CC mammogram of the right breast. 34 y/o patient.
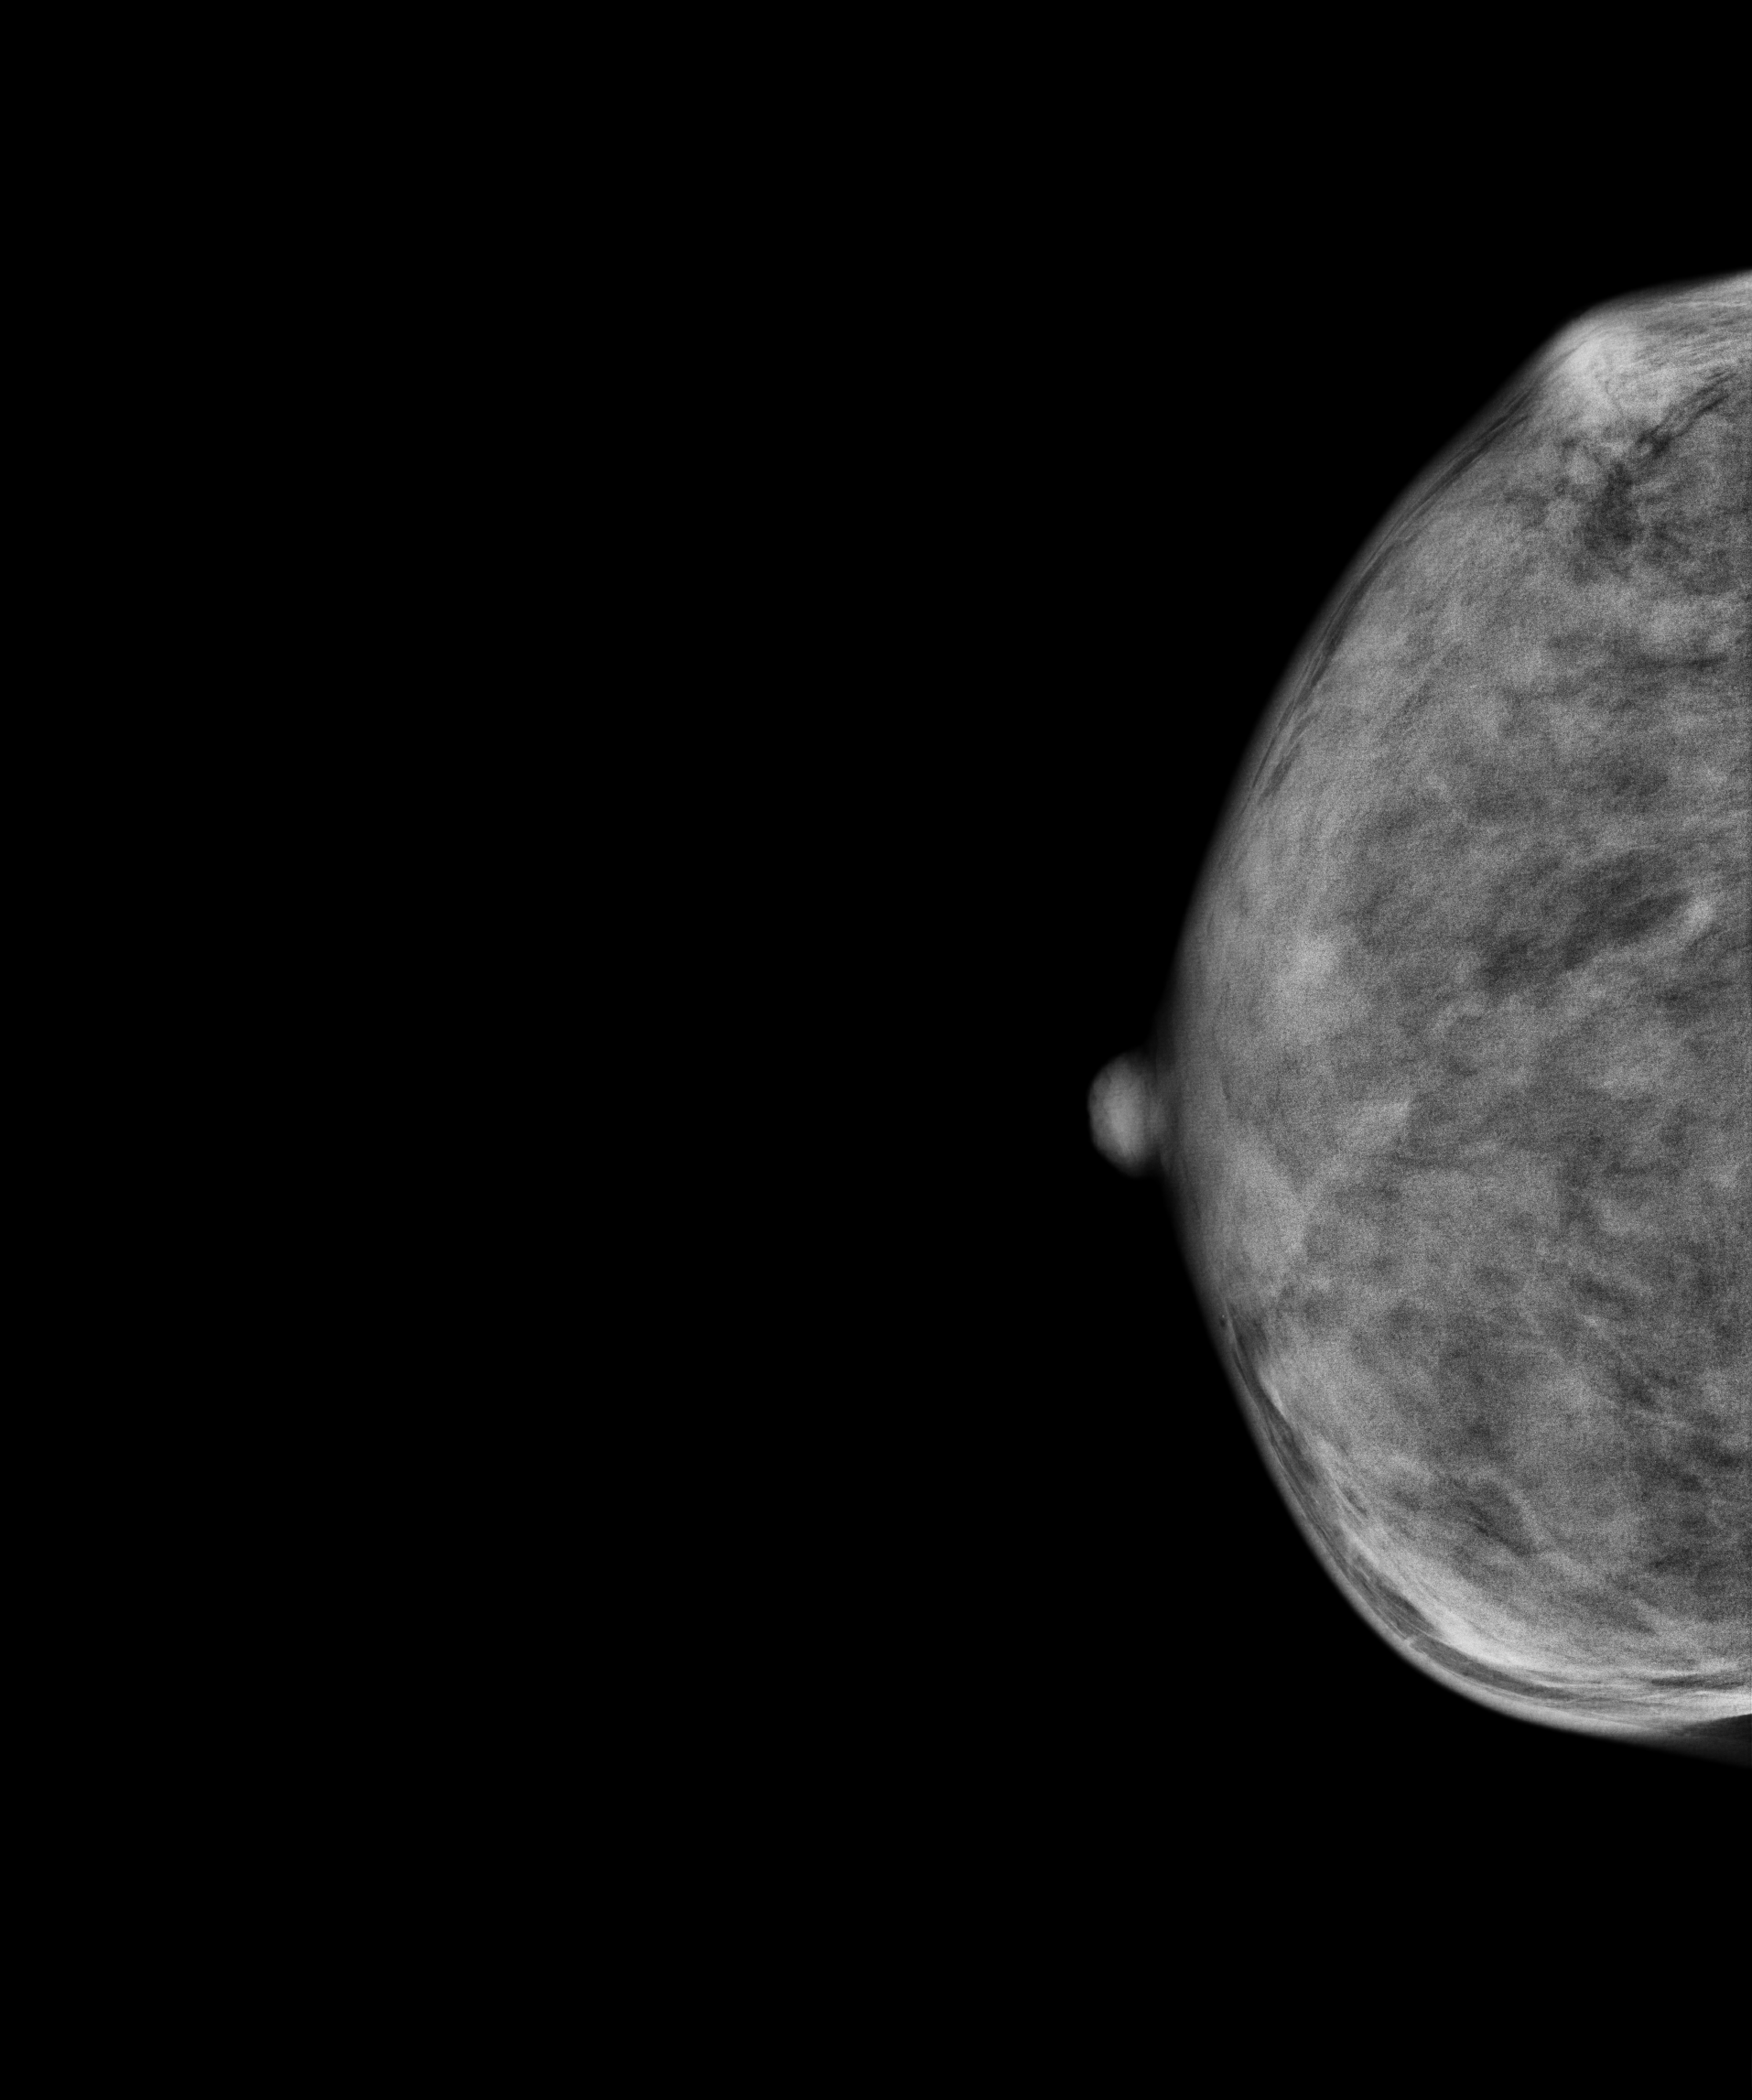
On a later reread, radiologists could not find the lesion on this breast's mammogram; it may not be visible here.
This breast has a mass, biopsy-confirmed malignant.